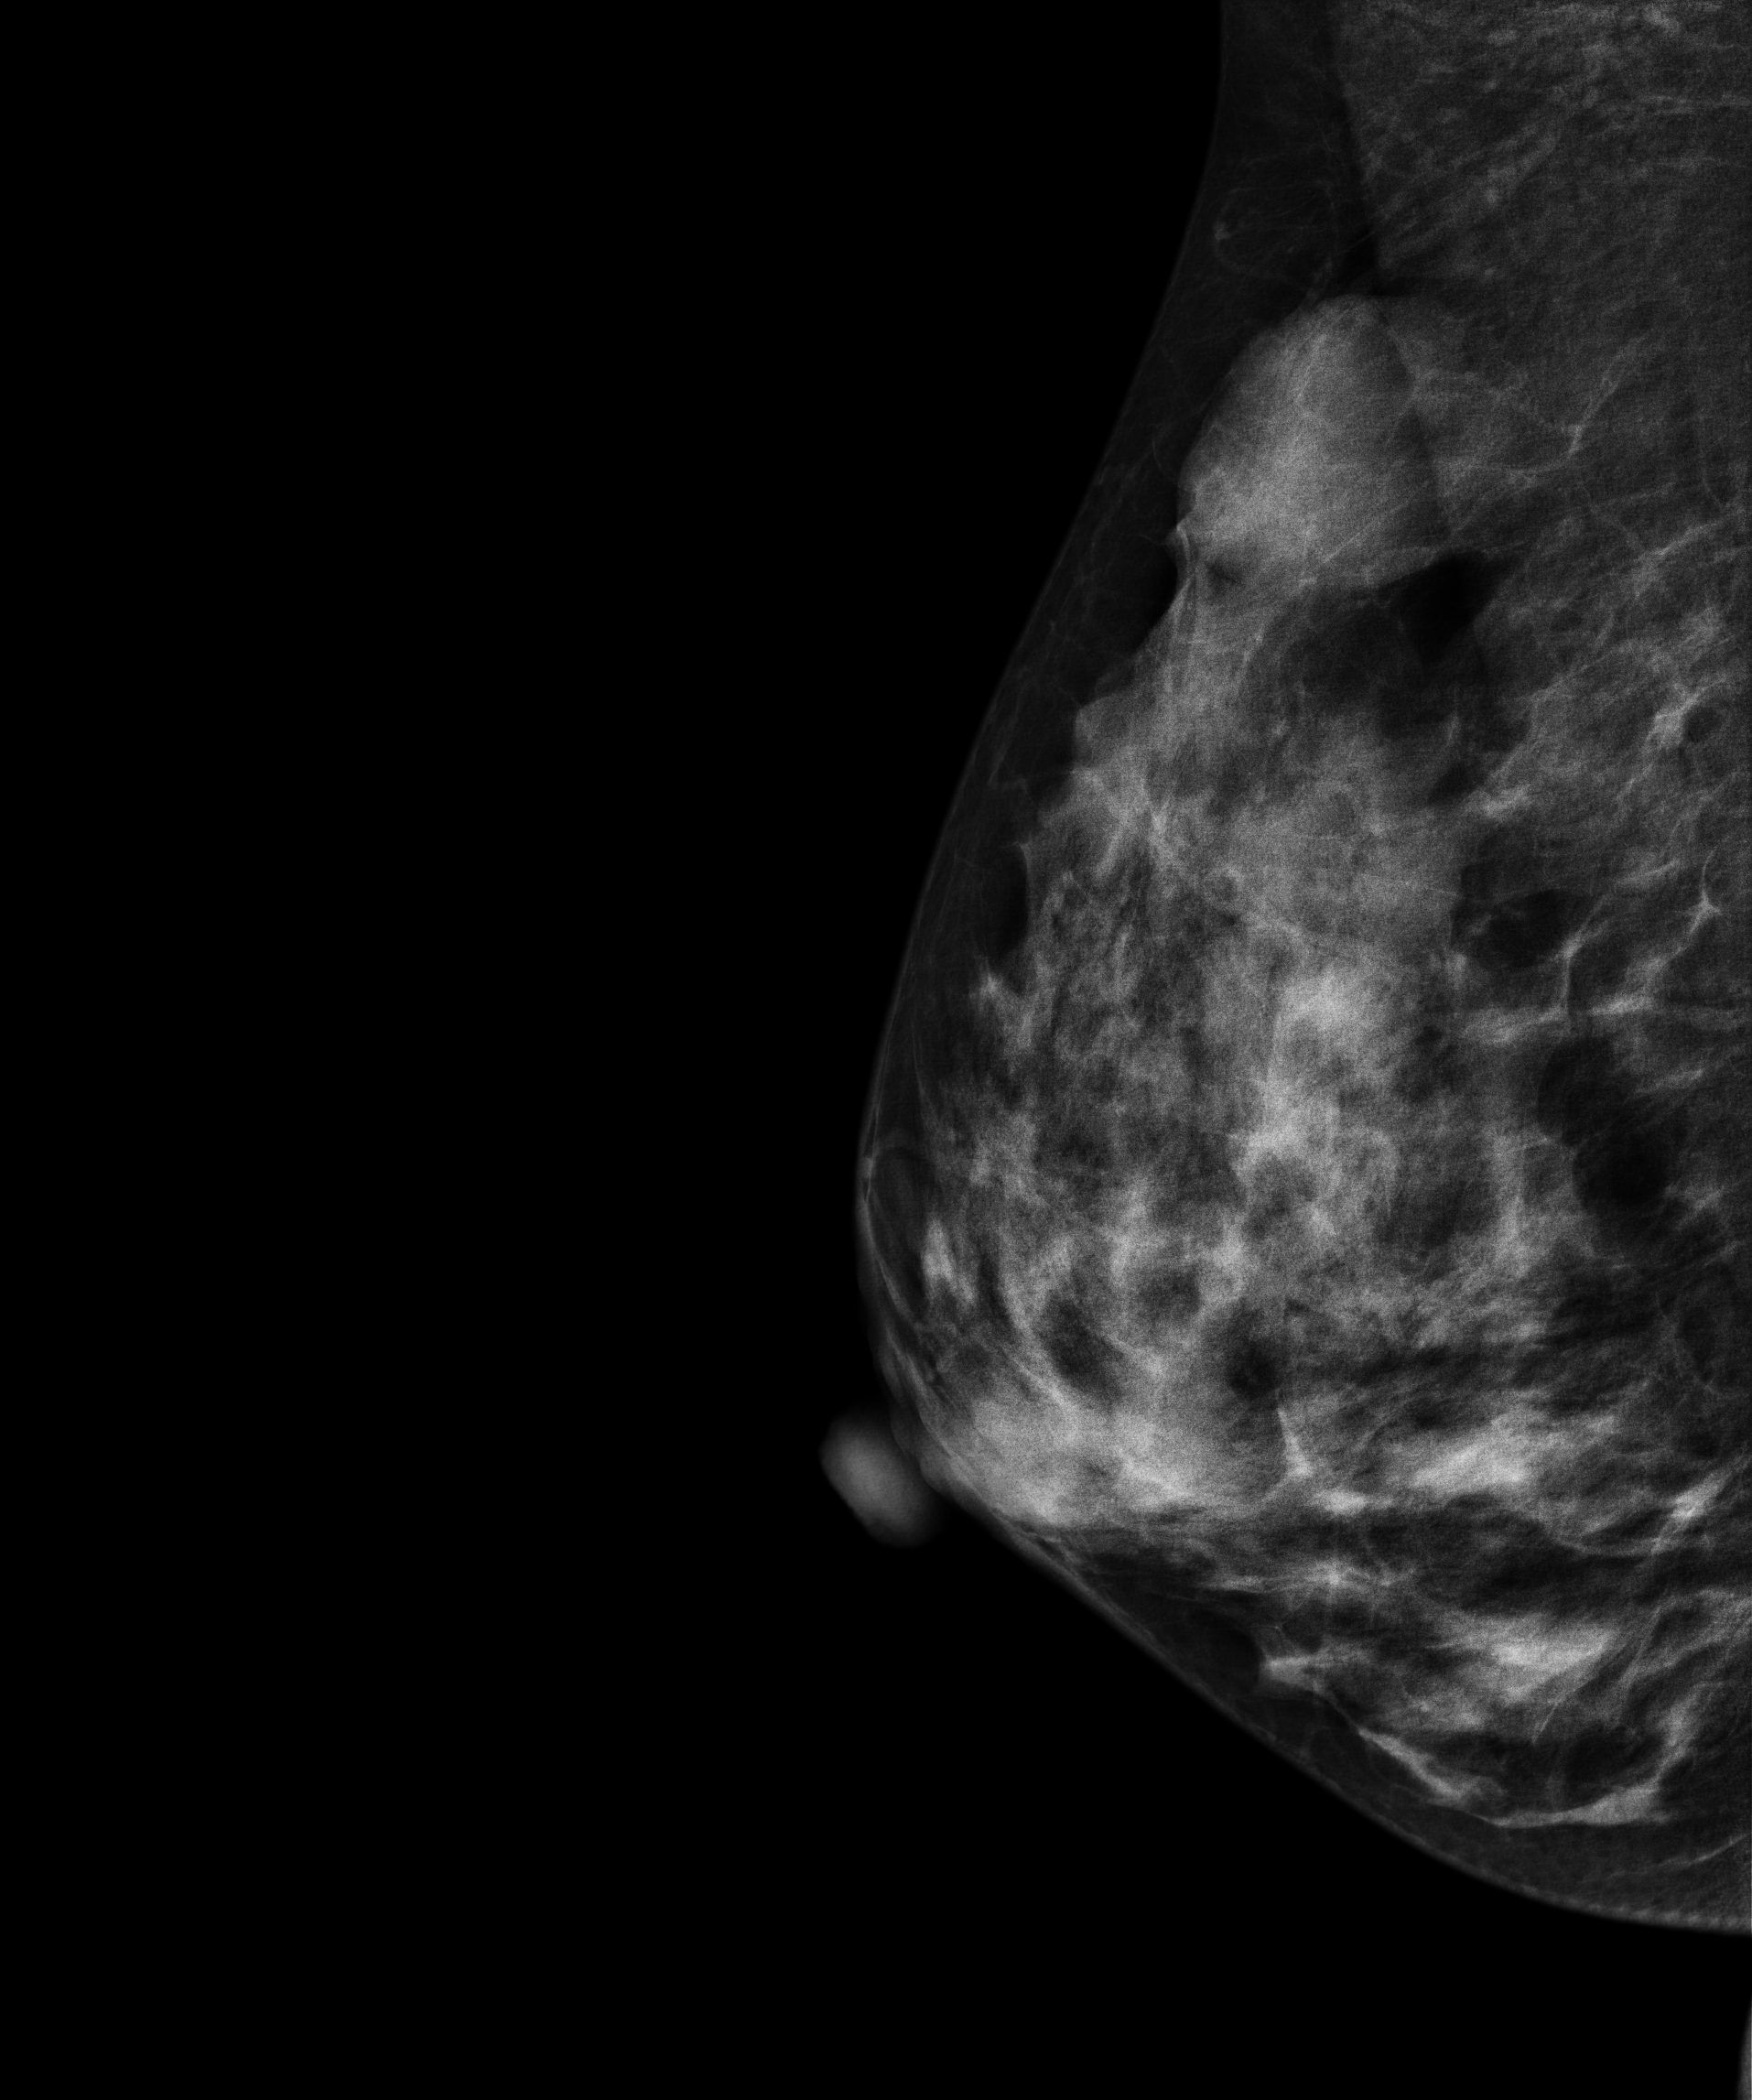
MLO mammogram of the right breast. 42 y/o patient.
This breast has a mass, biopsy-confirmed benign.